Mammogram — left CC. 30-year-old patient.
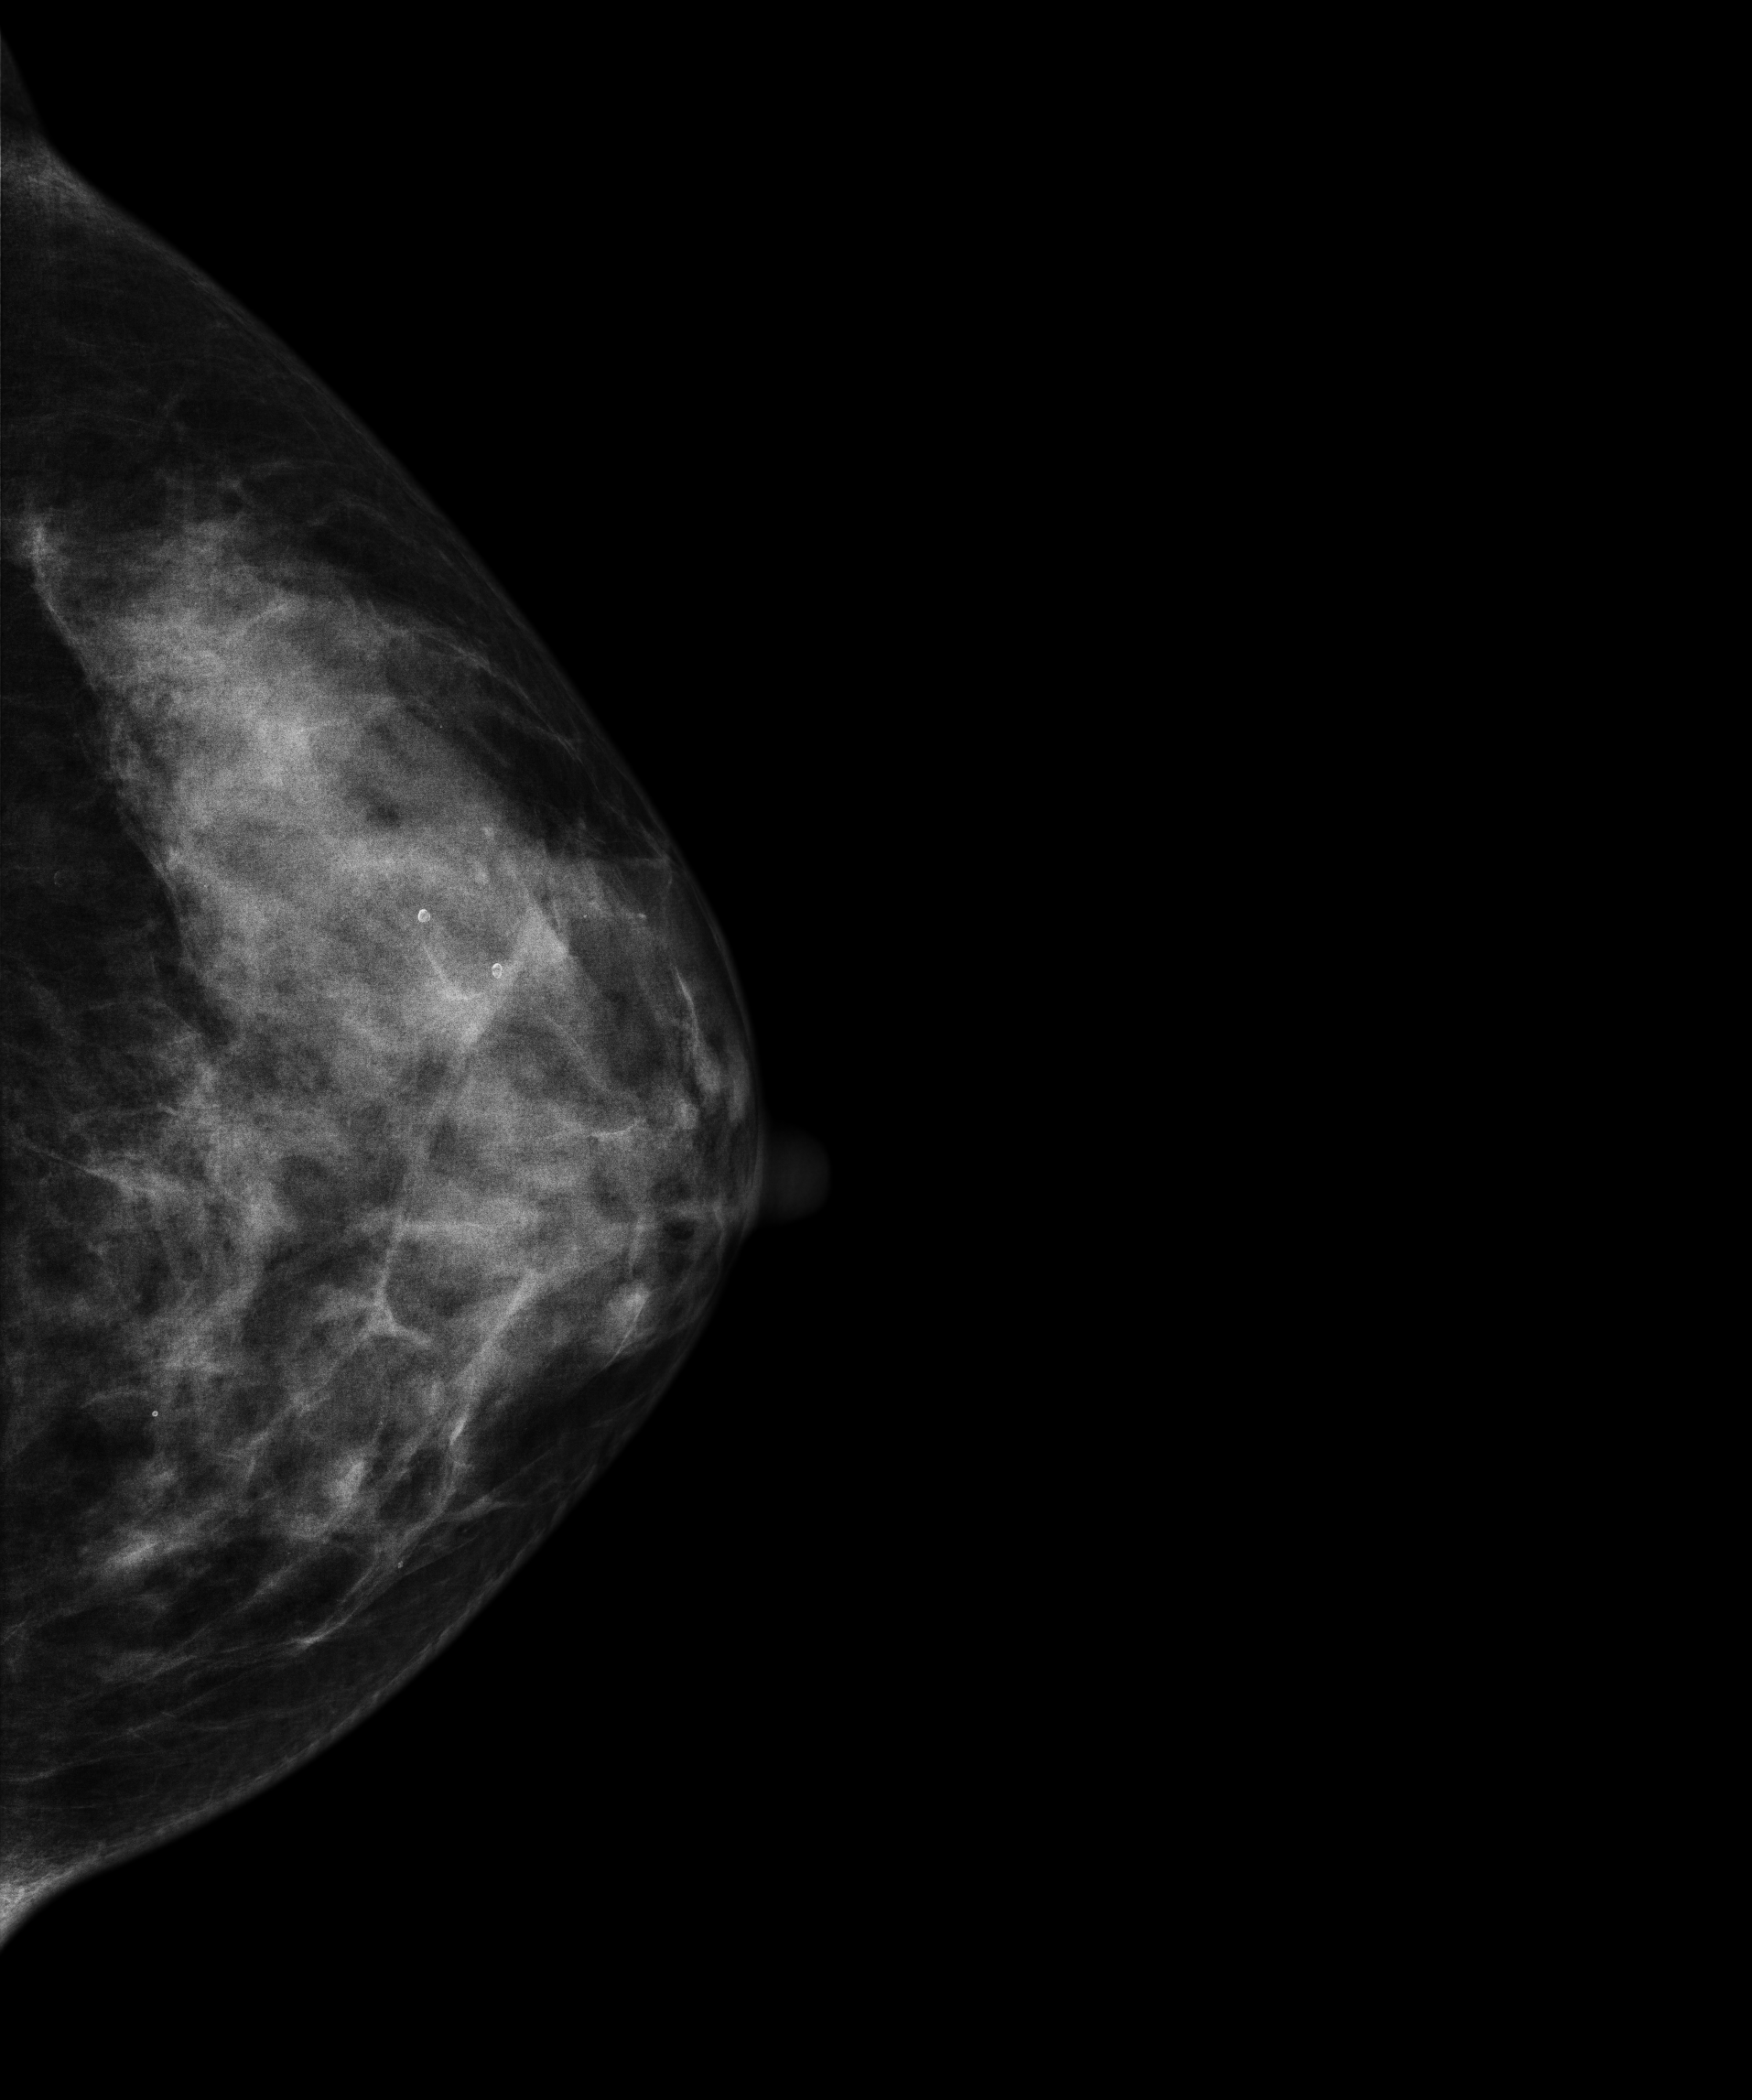
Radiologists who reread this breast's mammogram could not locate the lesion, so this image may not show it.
This breast has a mass and calcifications, histologically confirmed benign.